Mammogram — left medio-lateral oblique. 46-year-old patient.
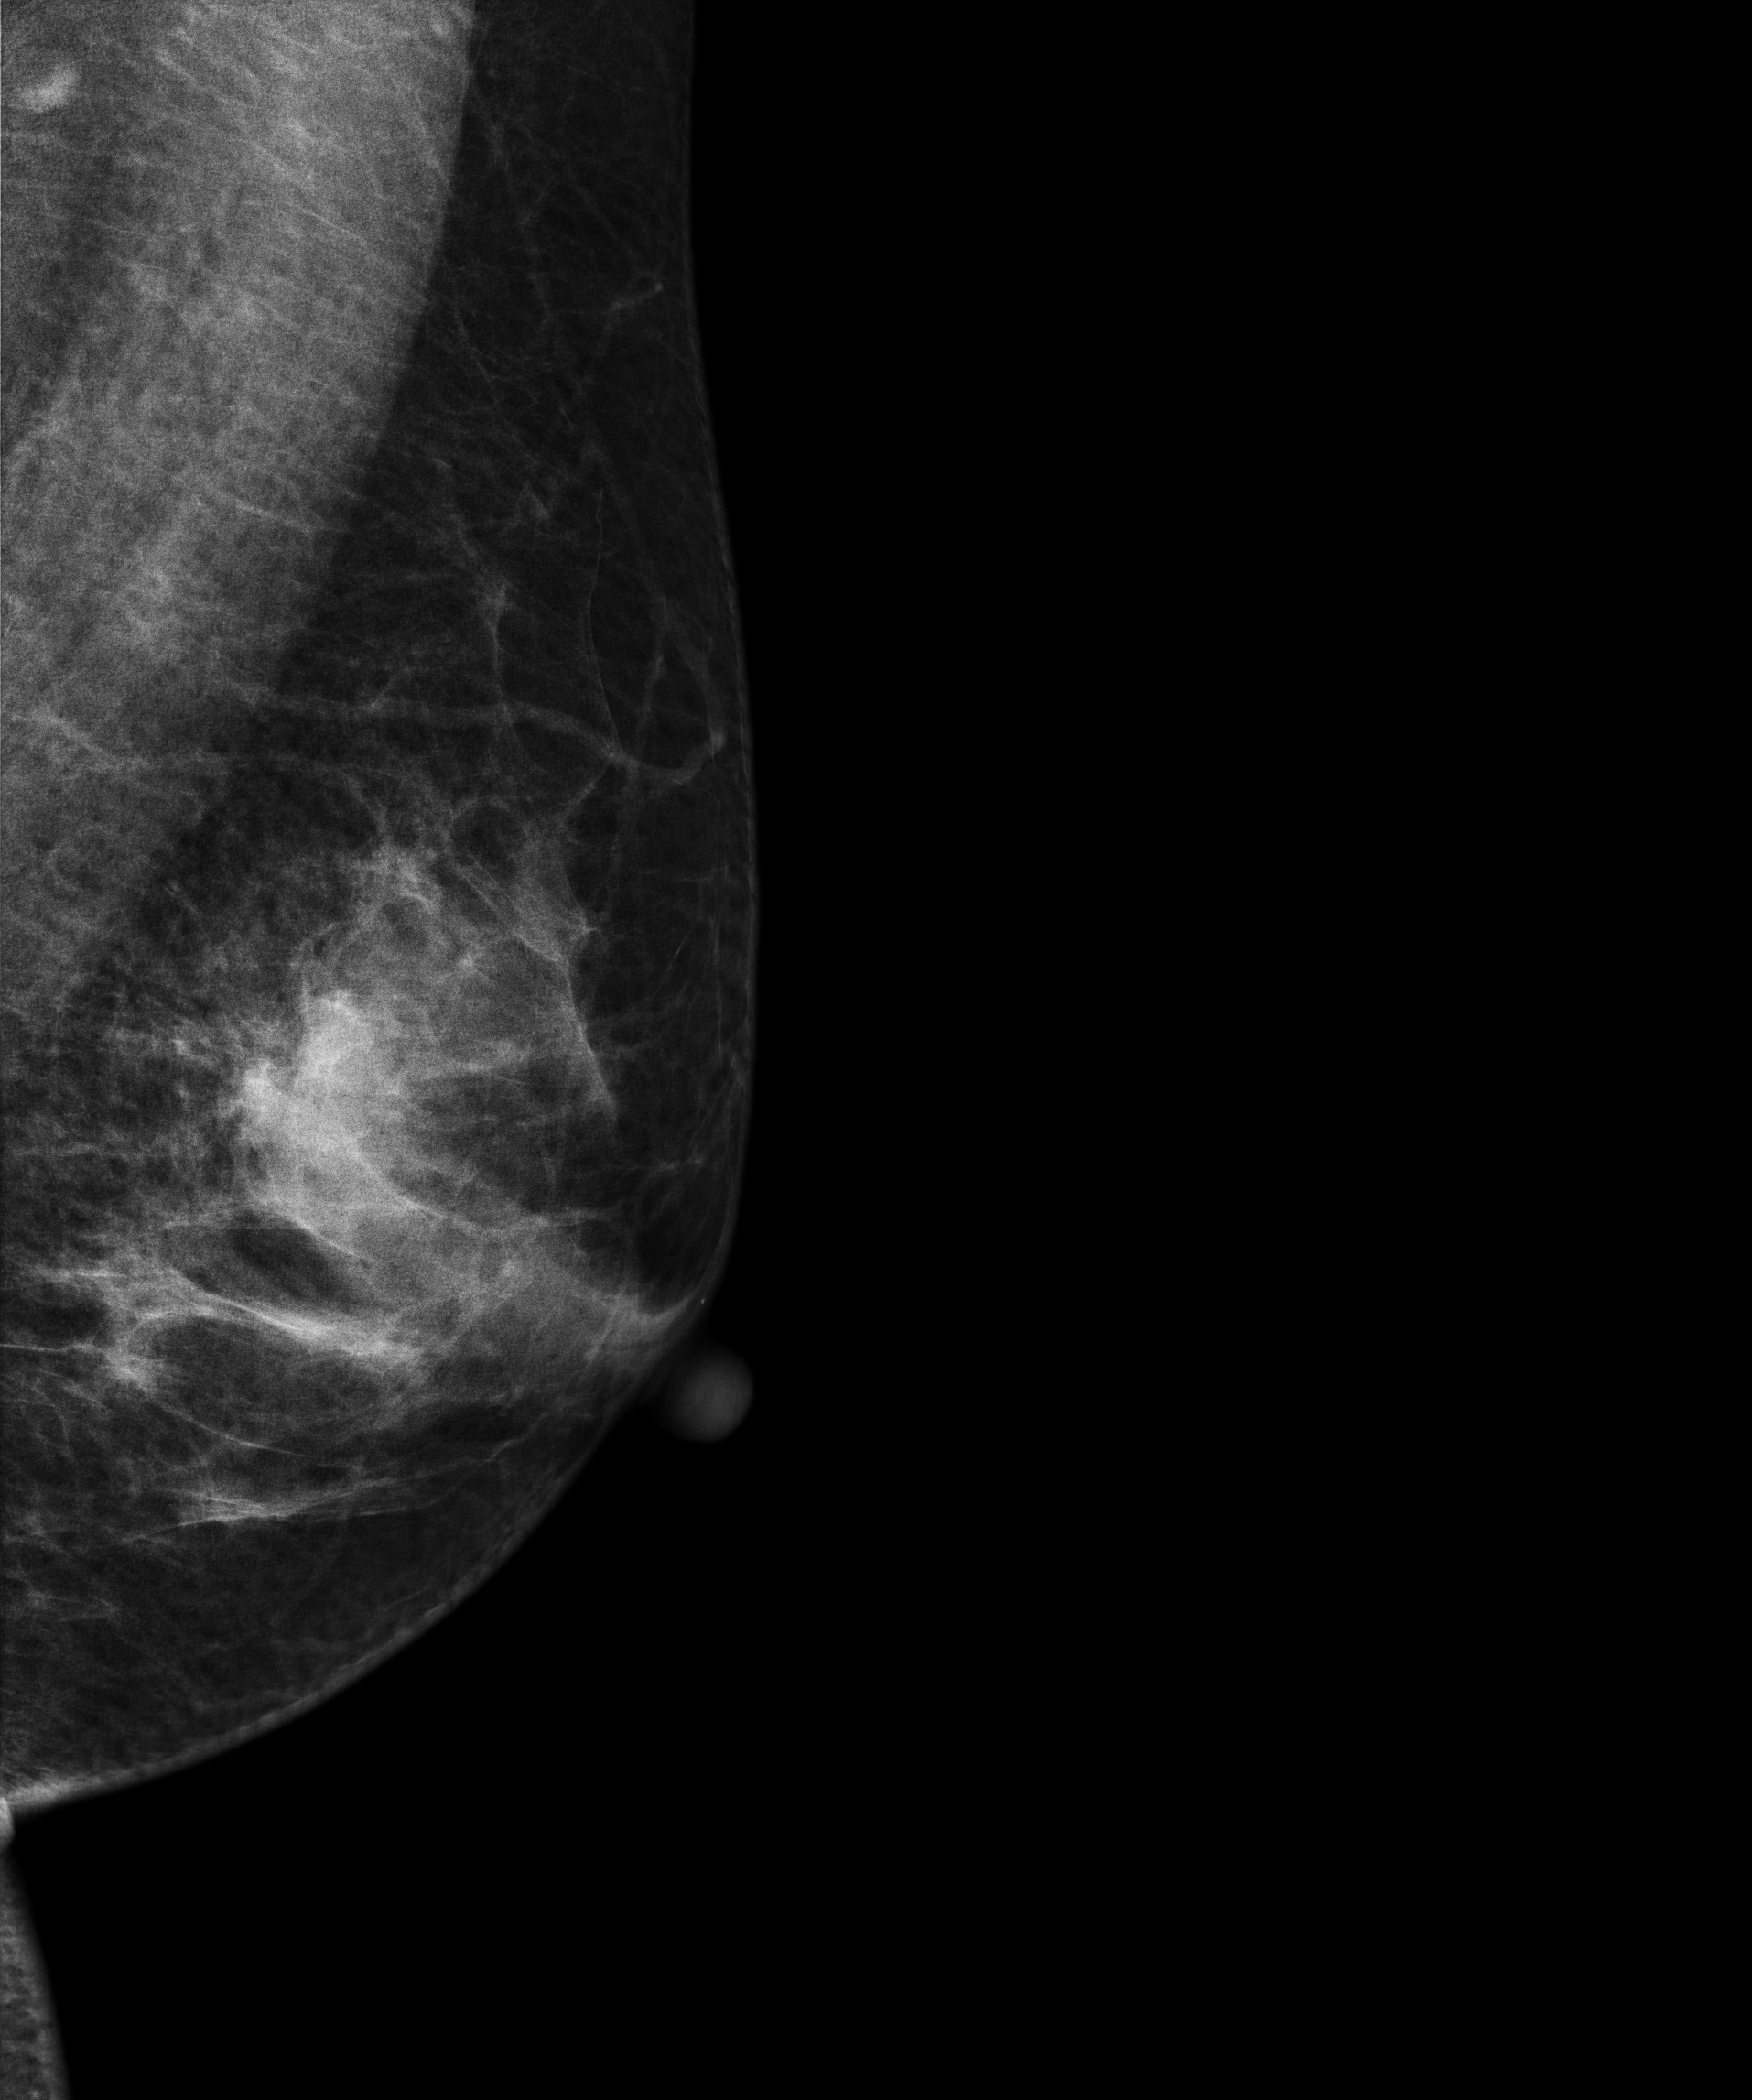
This breast has a mass, biopsy-confirmed malignant.